Mammogram — right cranio-caudal. 44 y/o patient.
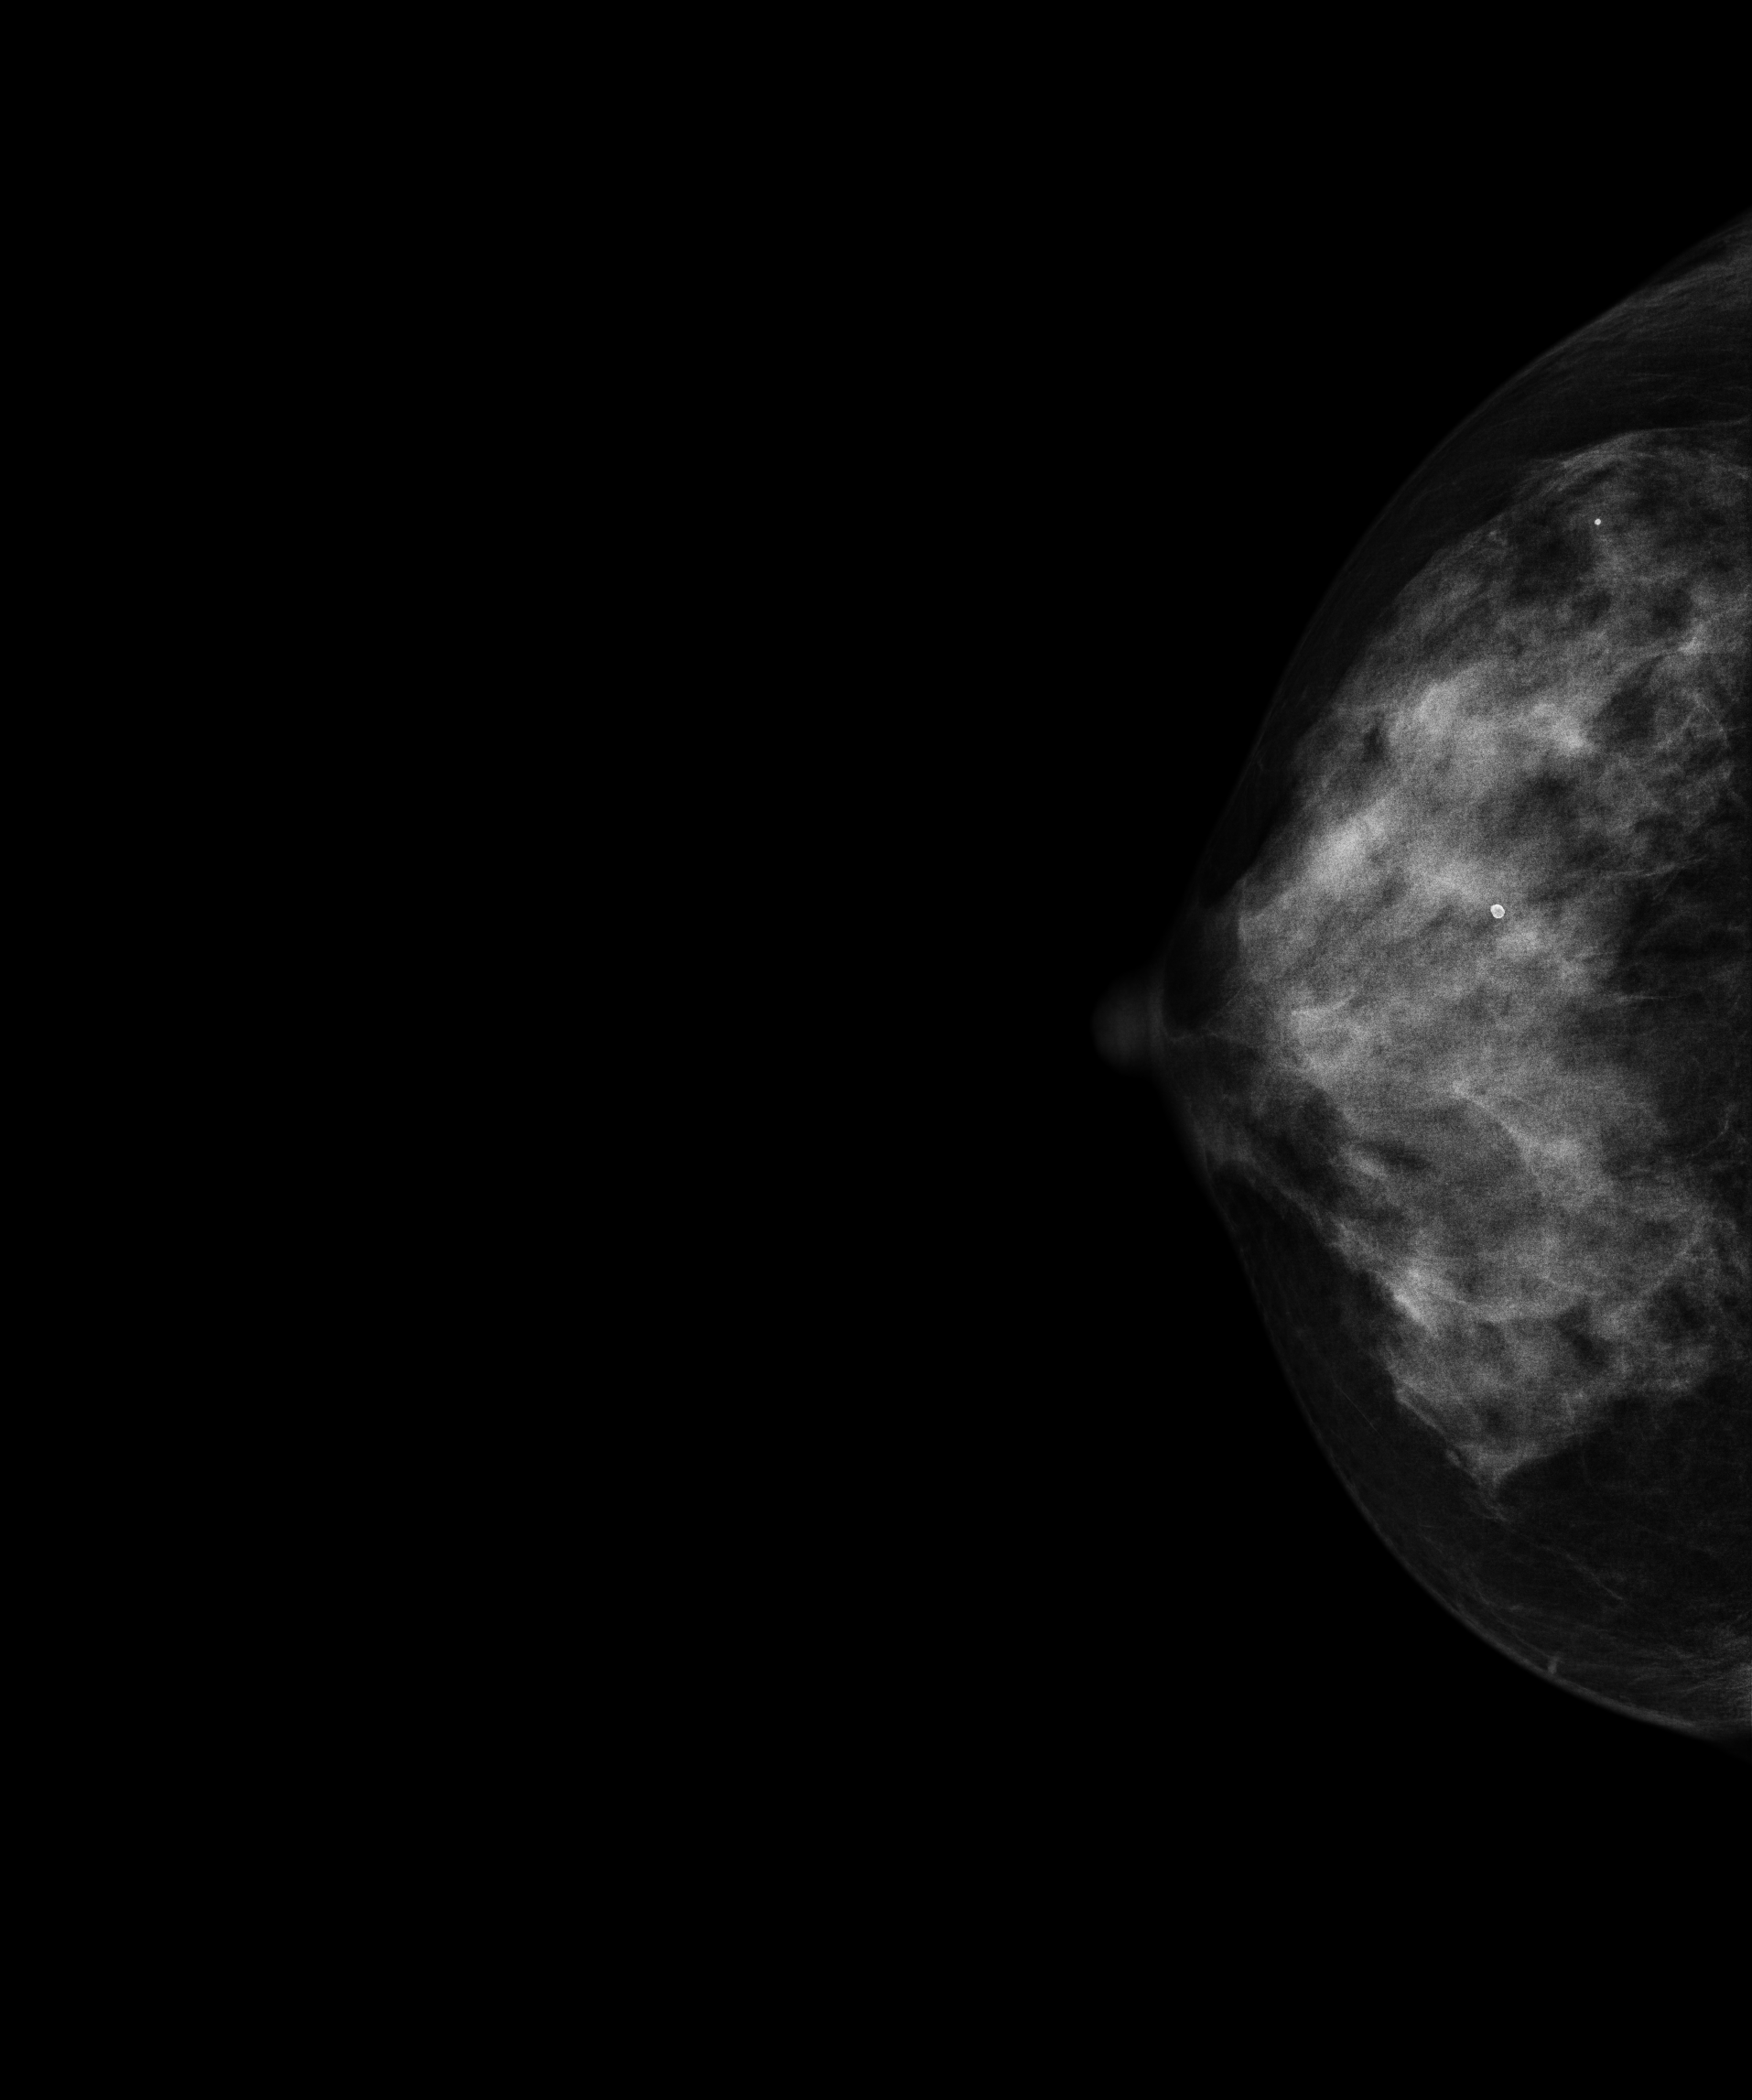
Contralateral breast — no documented abnormality on this side.